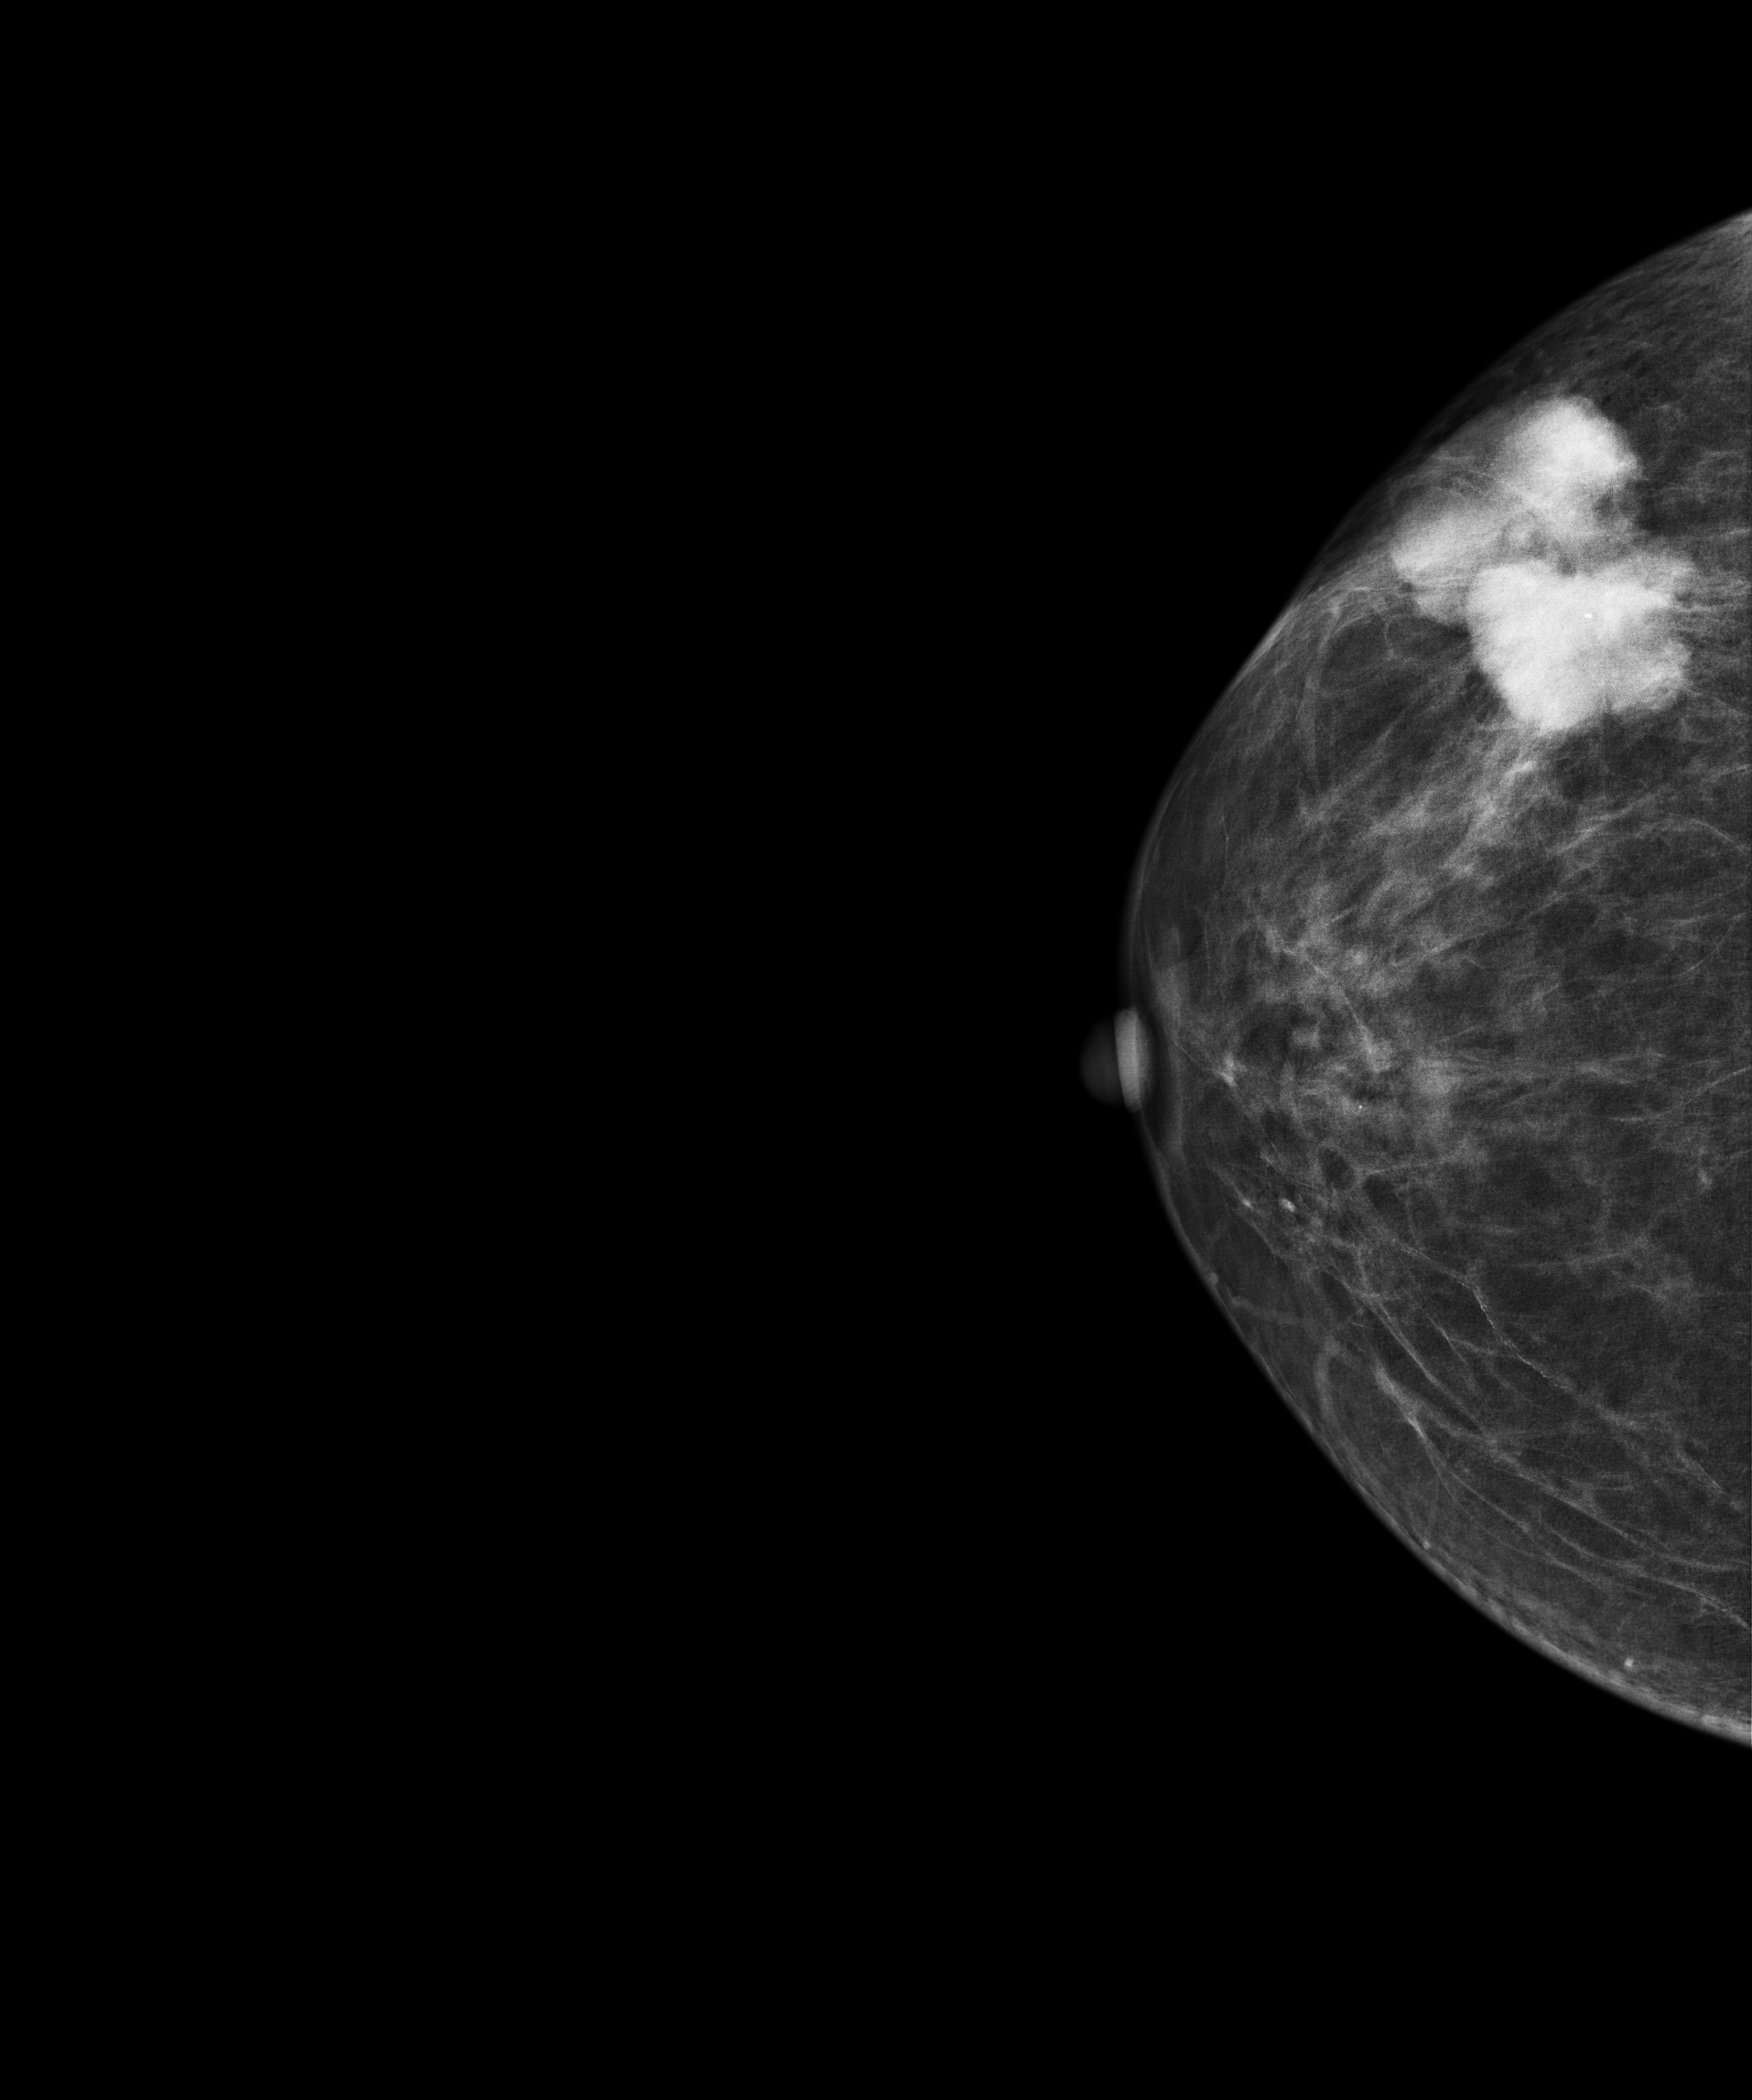
Right-breast mammogram, cranio-caudal. Patient age 63.
This breast has a mass, histologically confirmed malignant. Molecular subtype: luminal B.